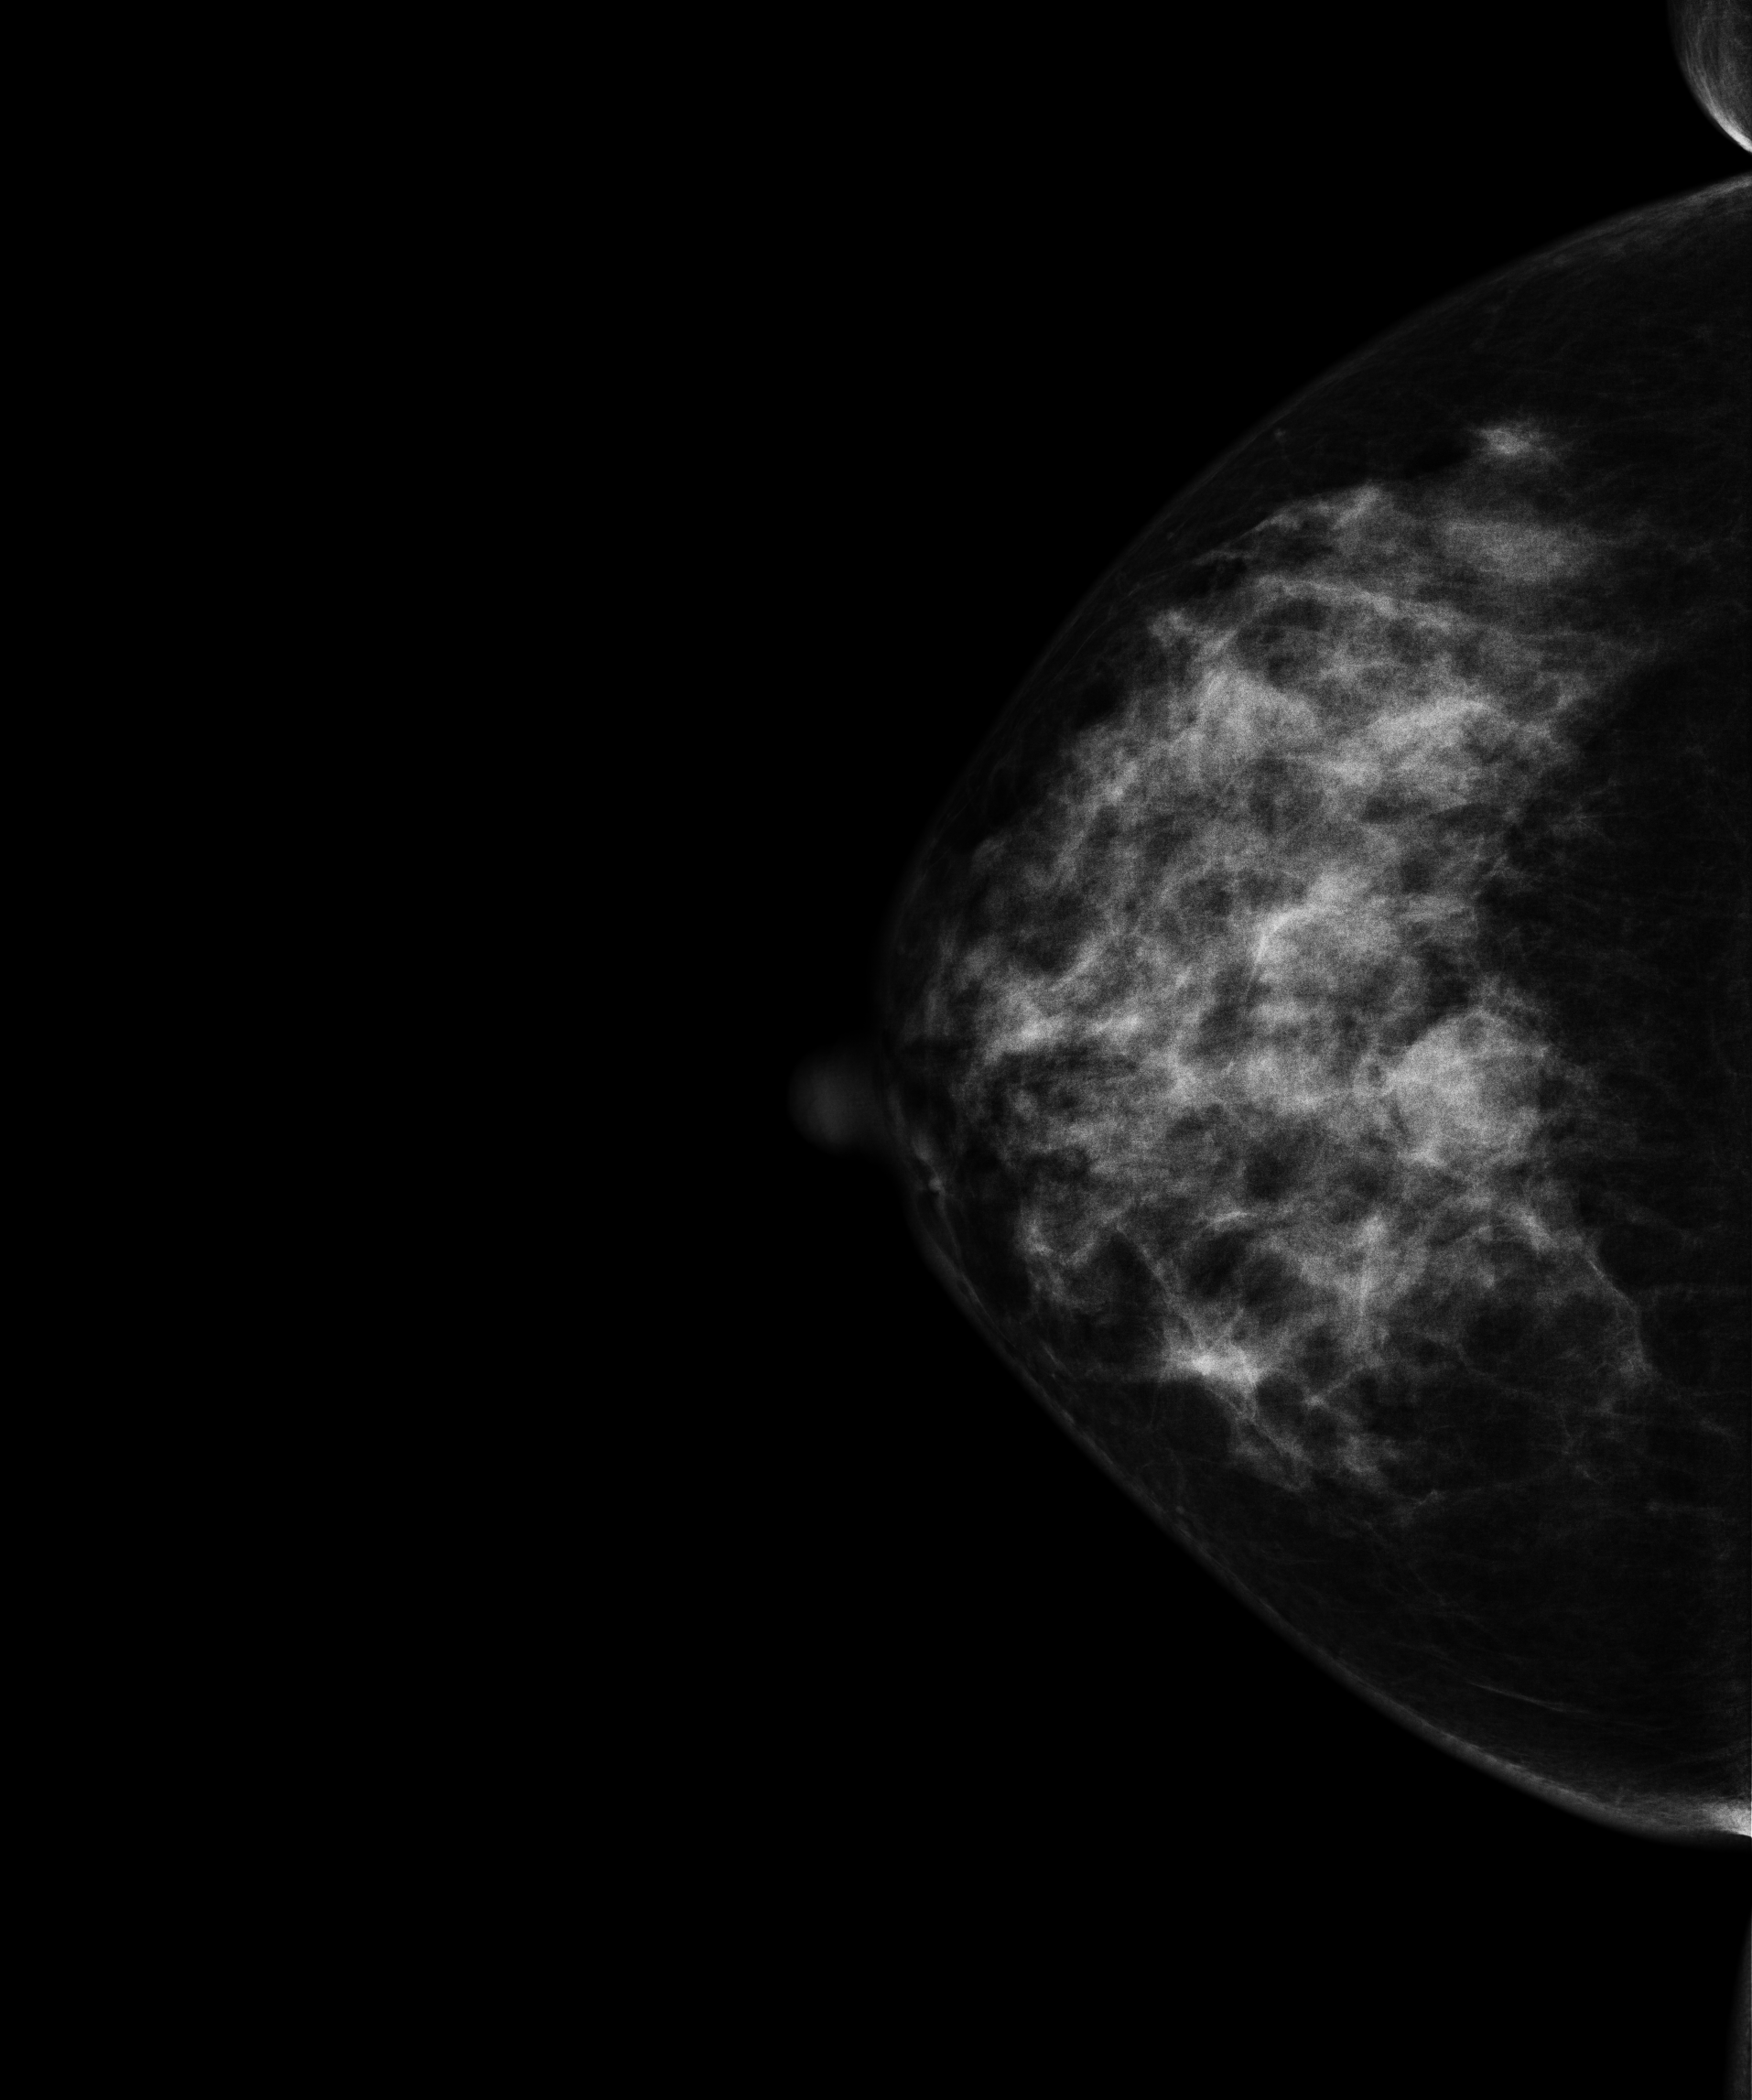
Mammogram, right breast, CC view. Patient age 48.
This breast has a mass, biopsy-proven malignant.